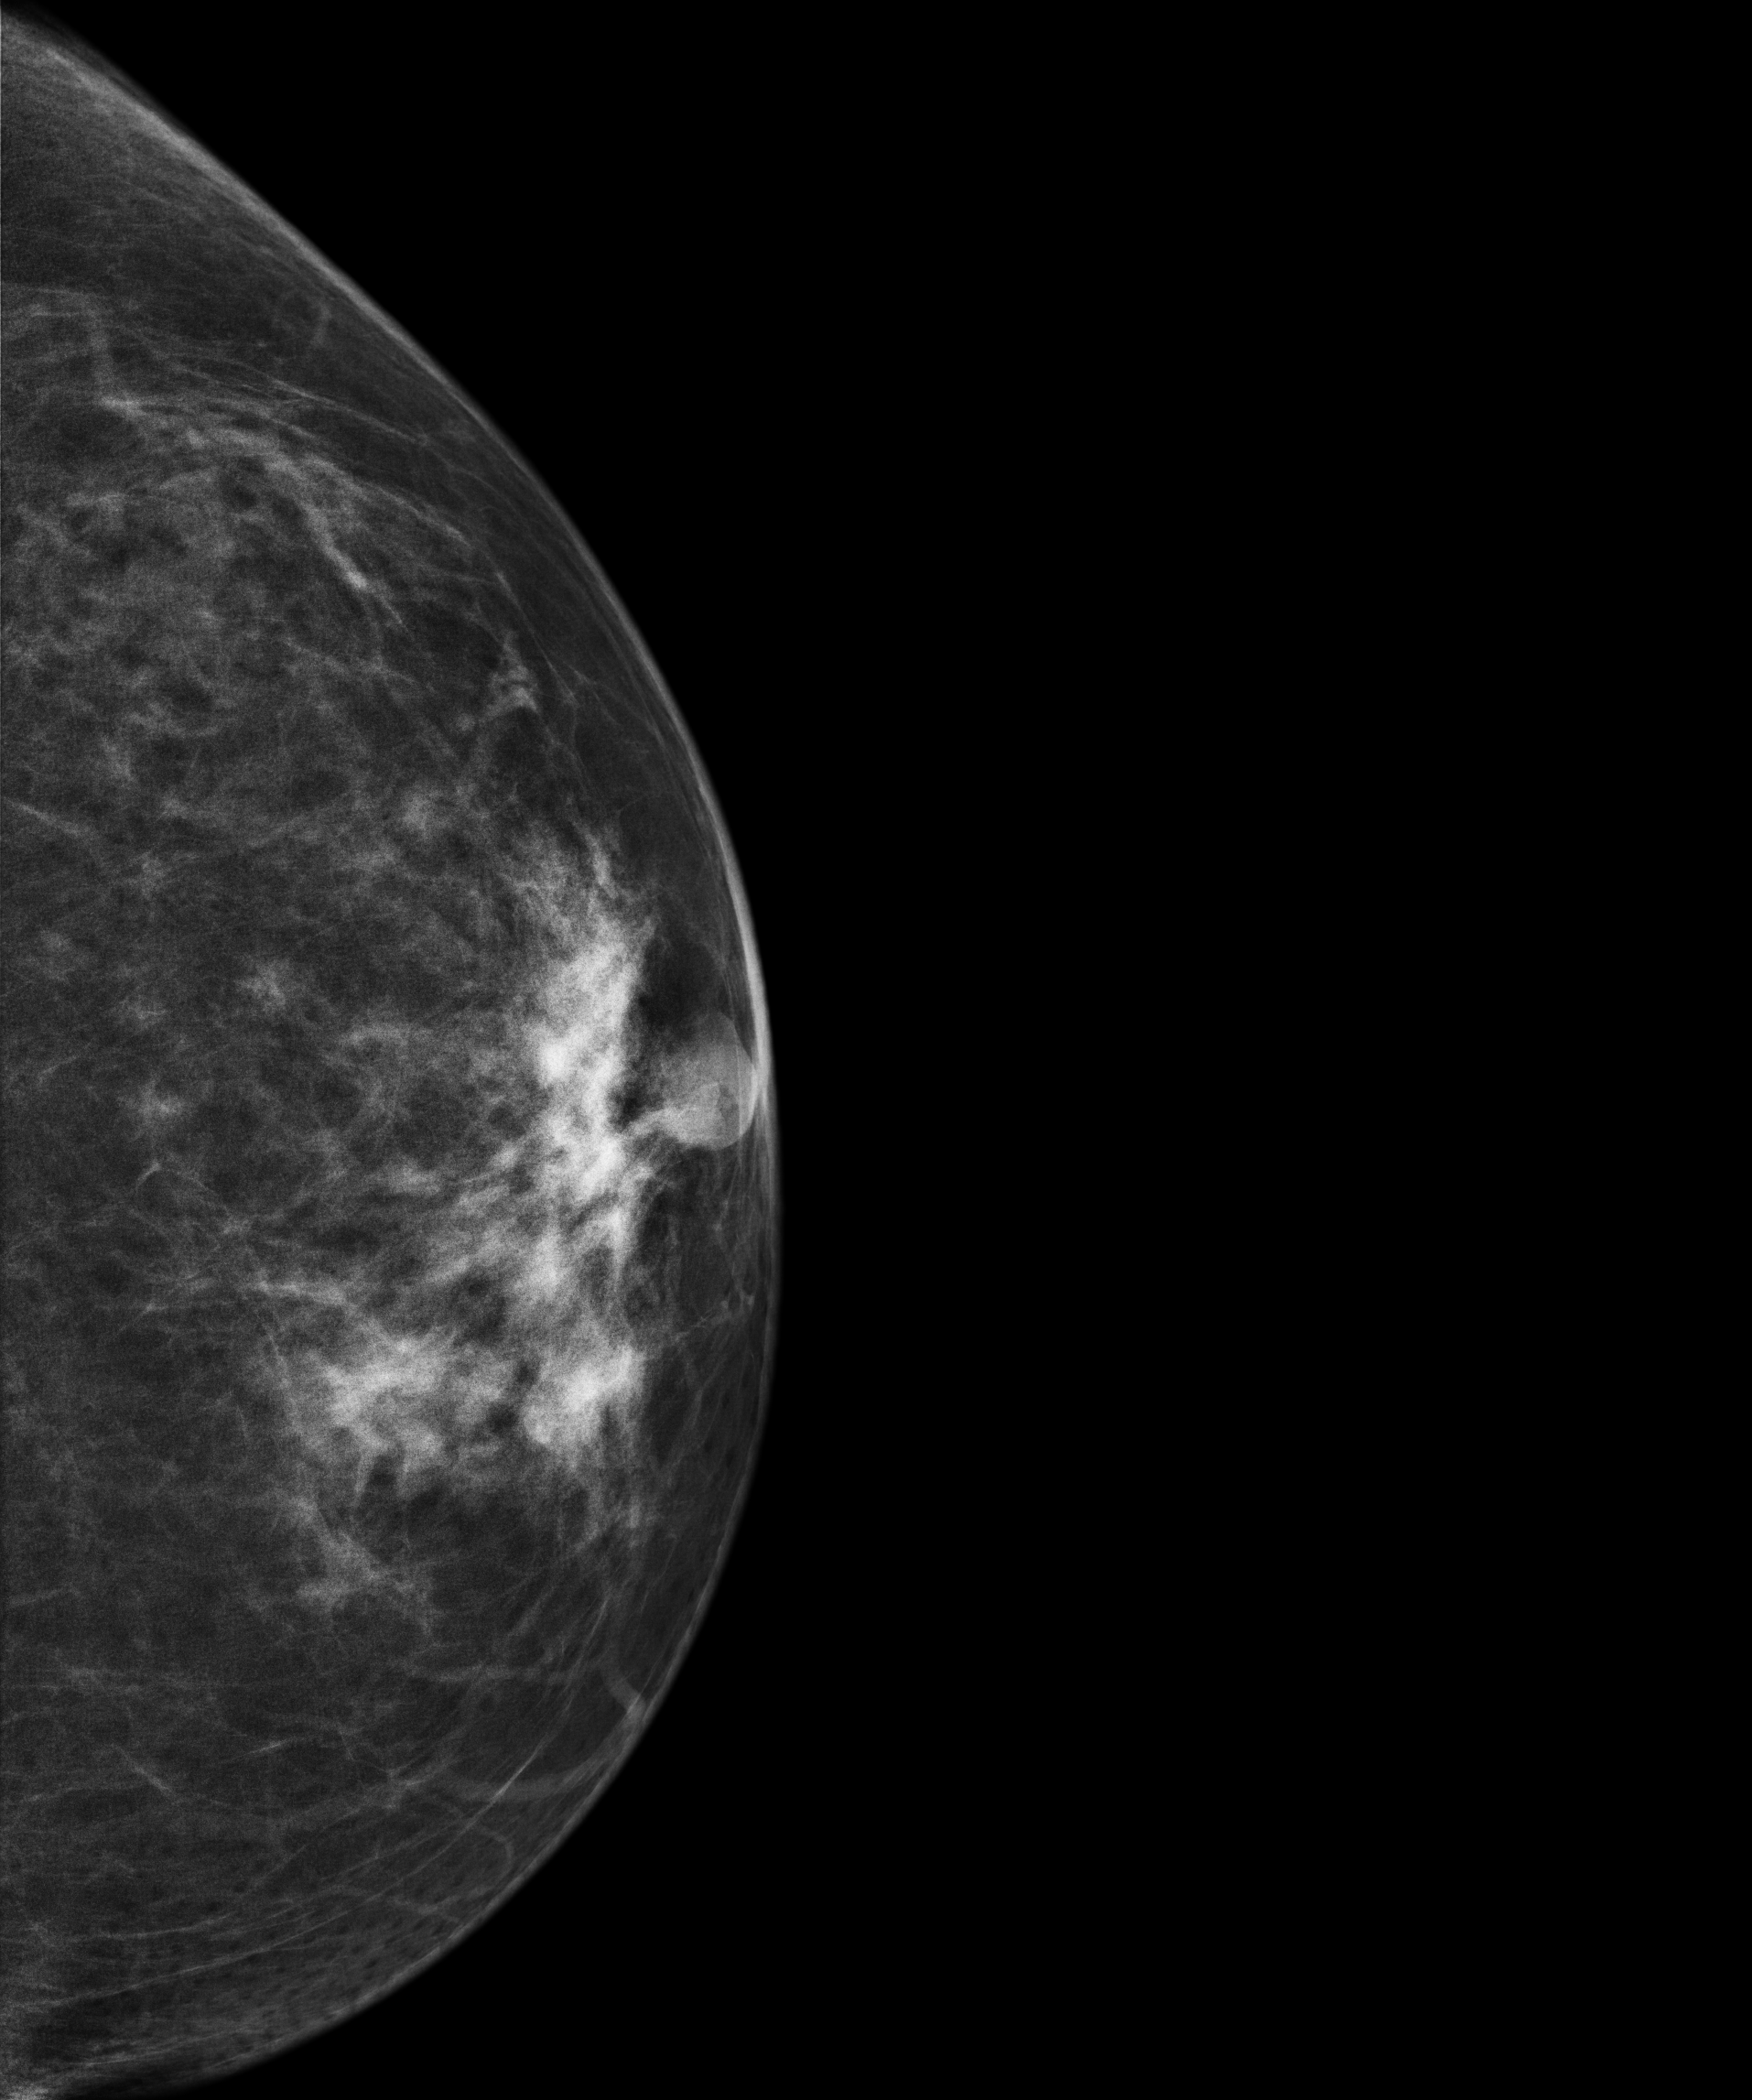
Left-breast mammogram, CC. Patient age 47.
Contralateral breast — no documented abnormality on this side.